Mammogram — left cranio-caudal. 44 y/o patient.
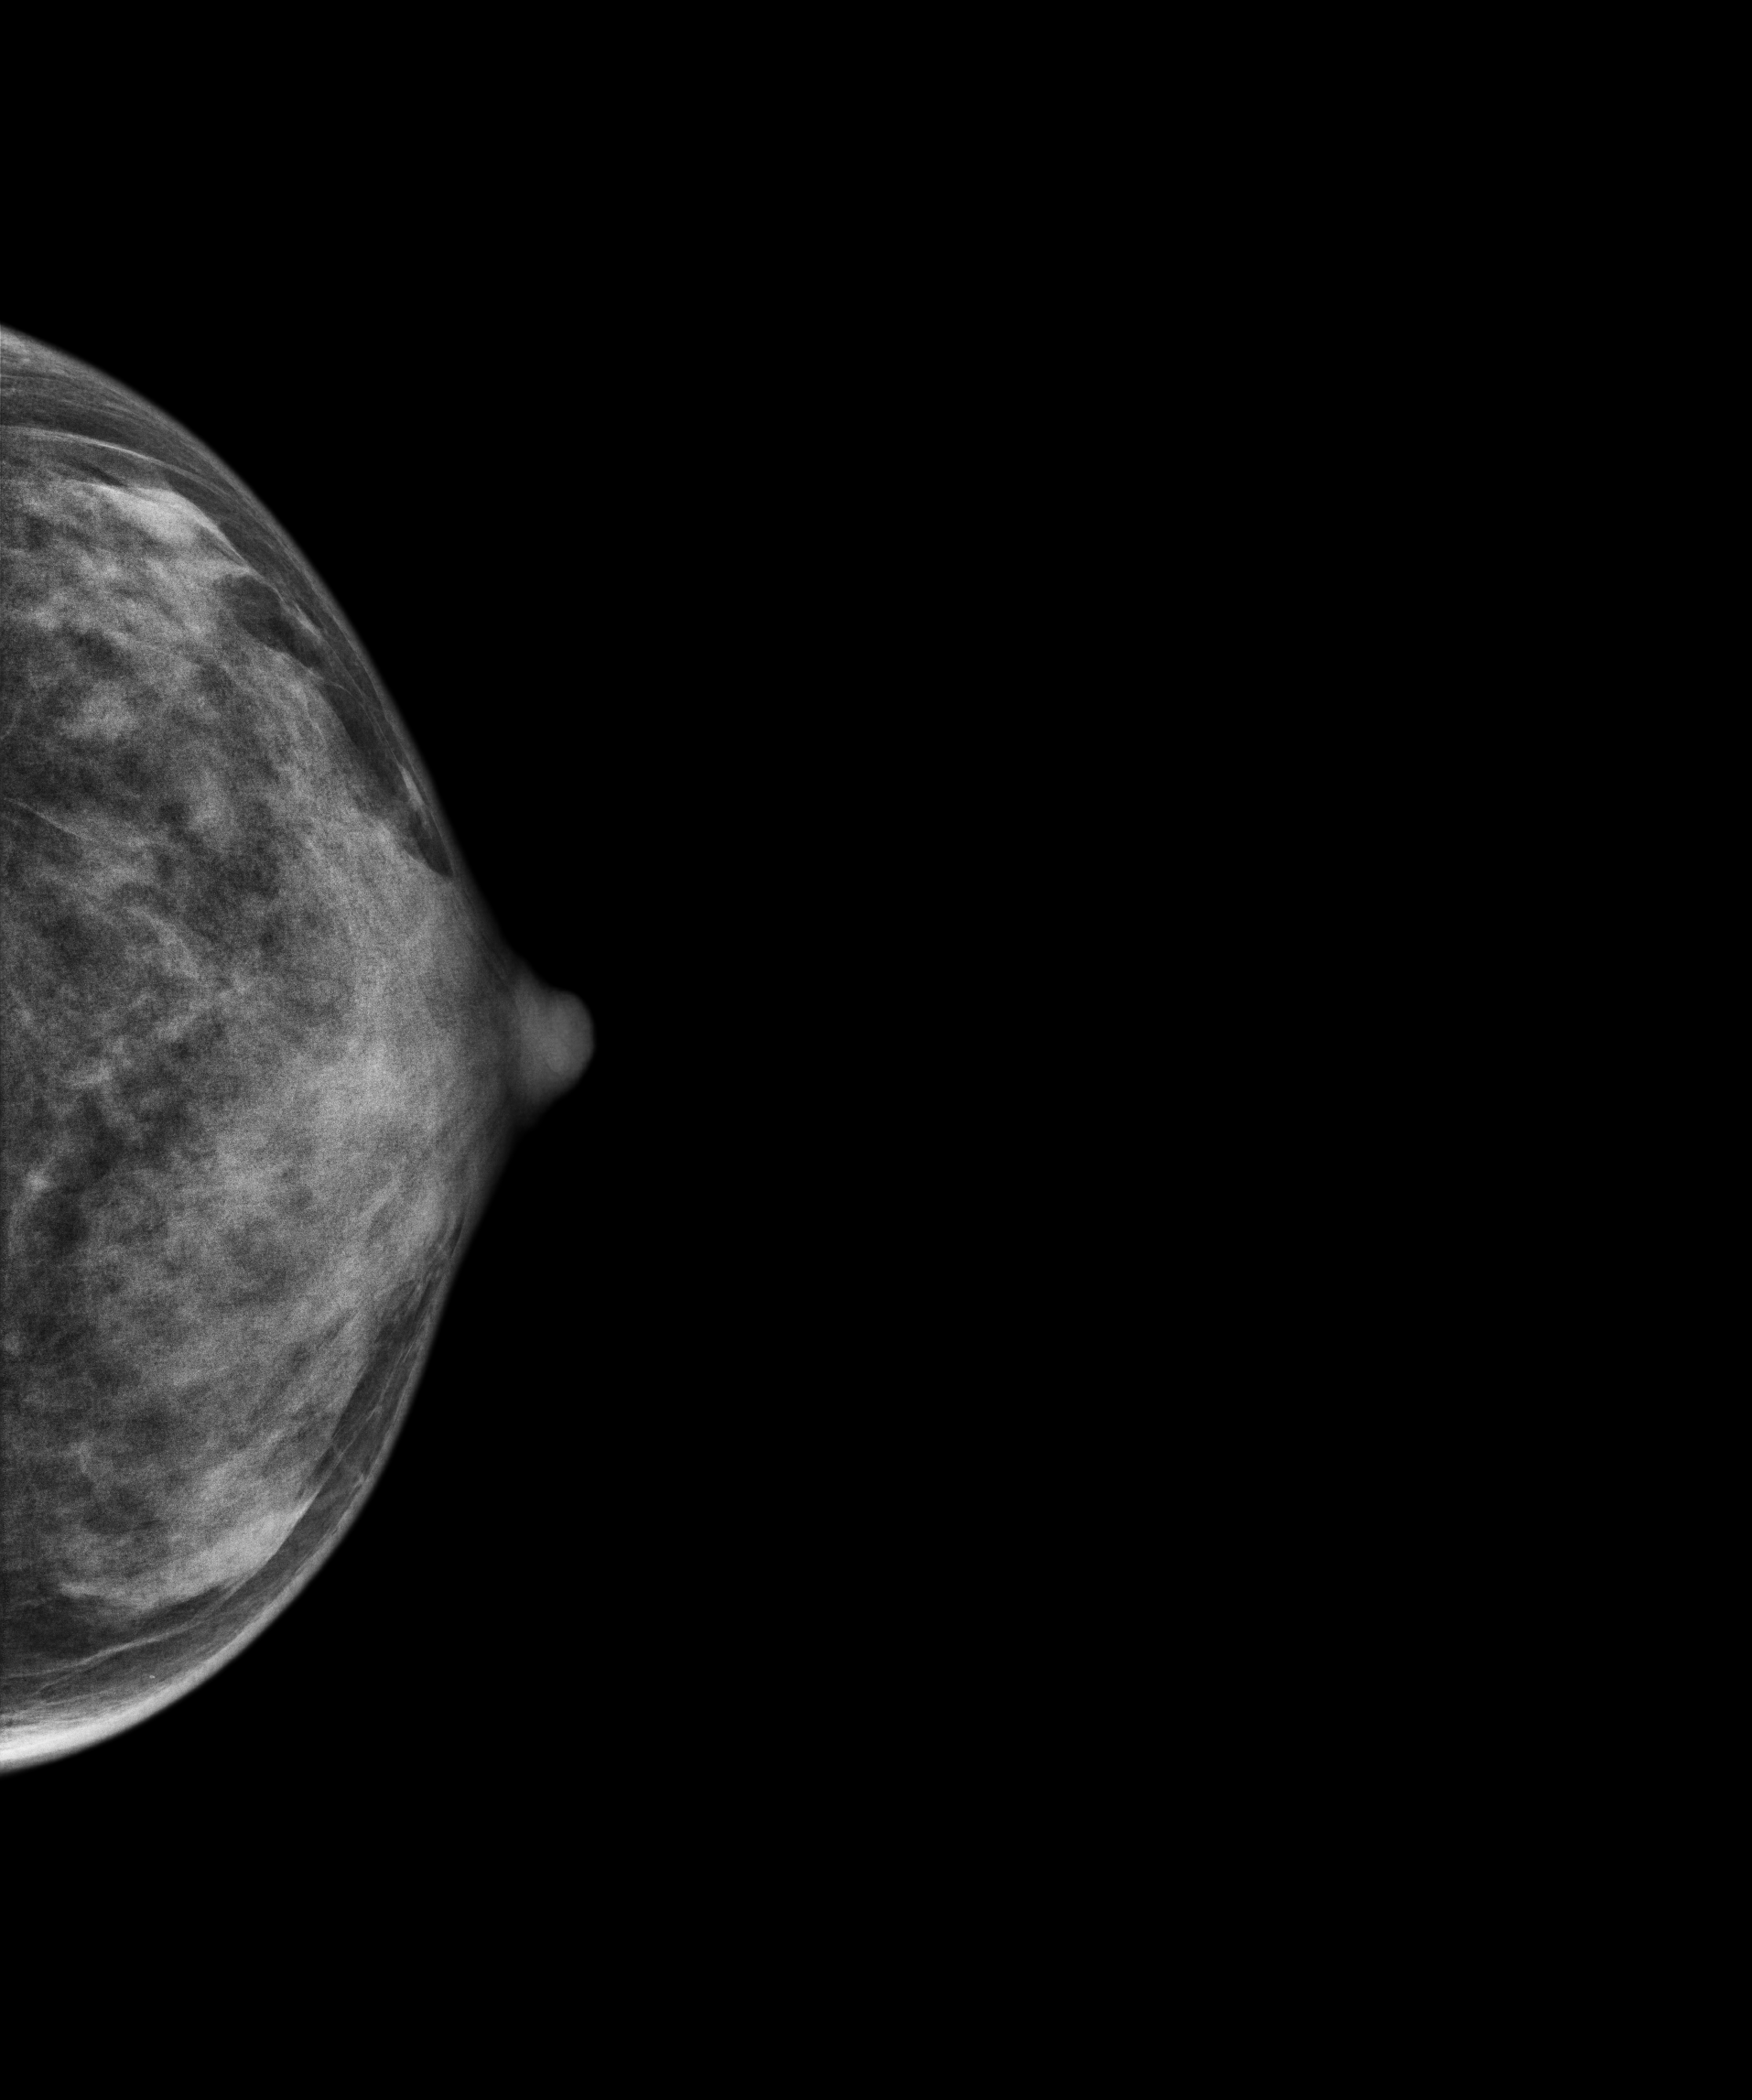
Contralateral breast — no documented abnormality on this side.